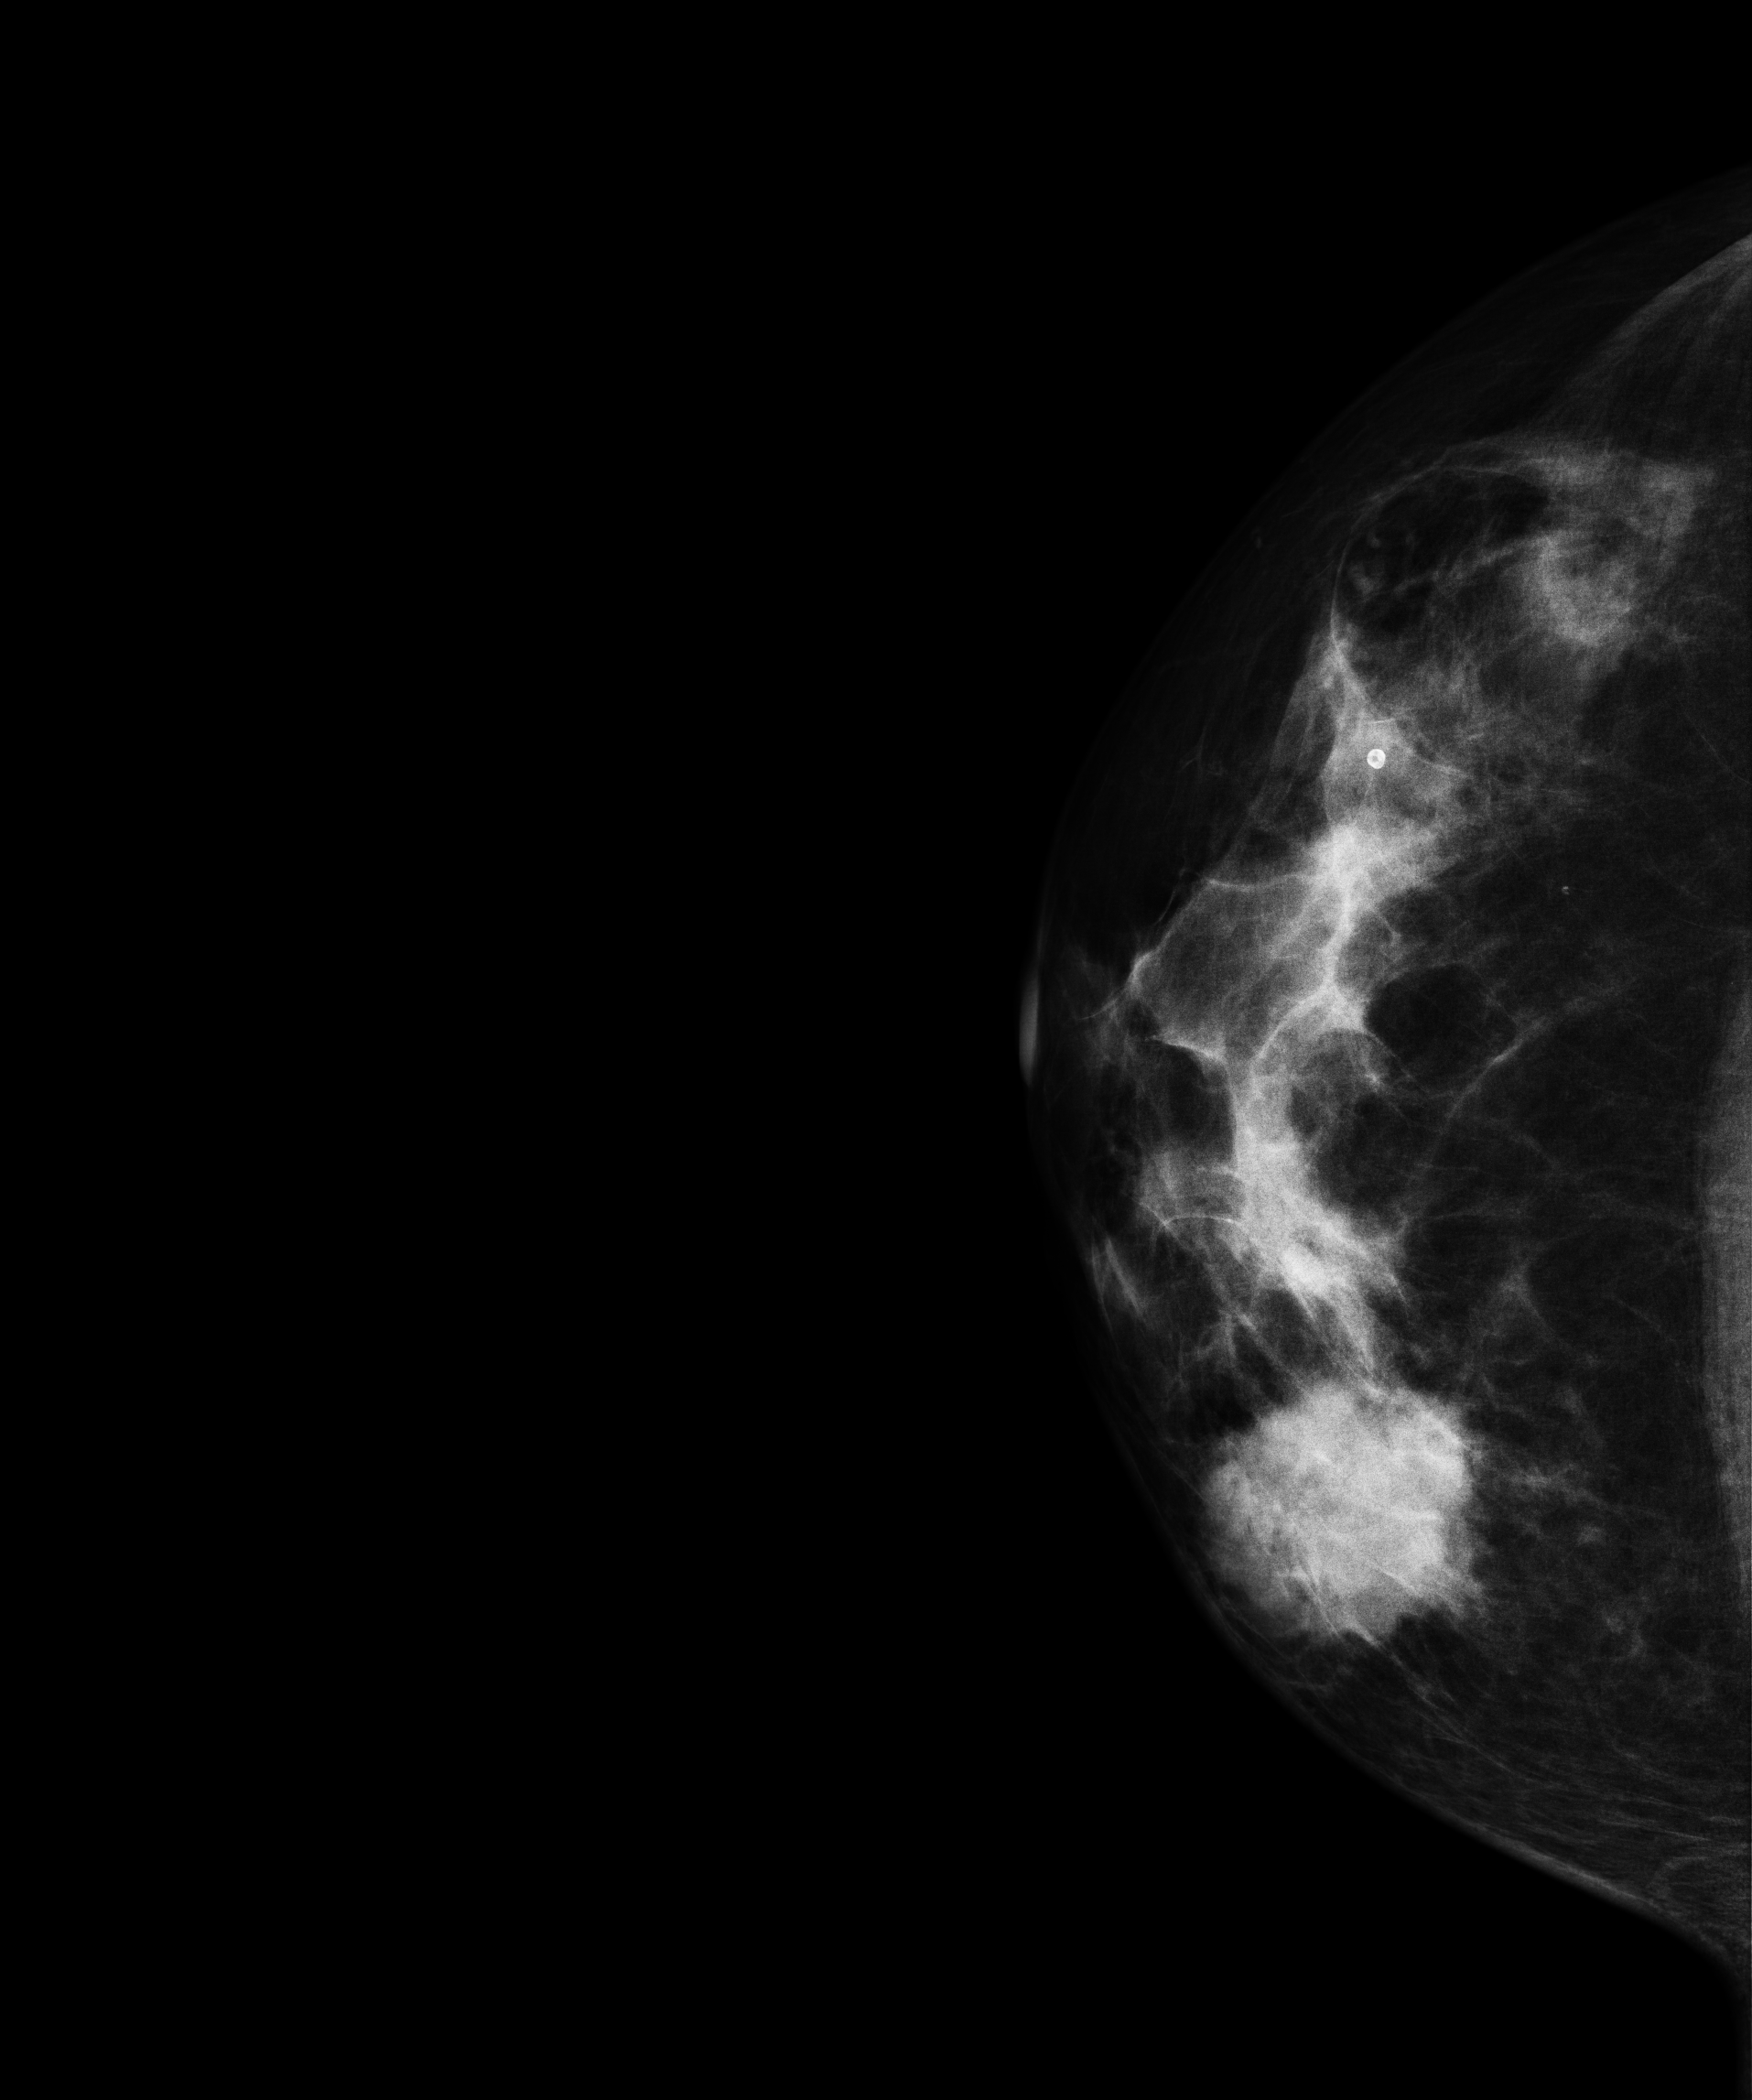
CC mammogram of the right breast. 51-year-old patient.
This breast has a mass, histologically confirmed malignant.